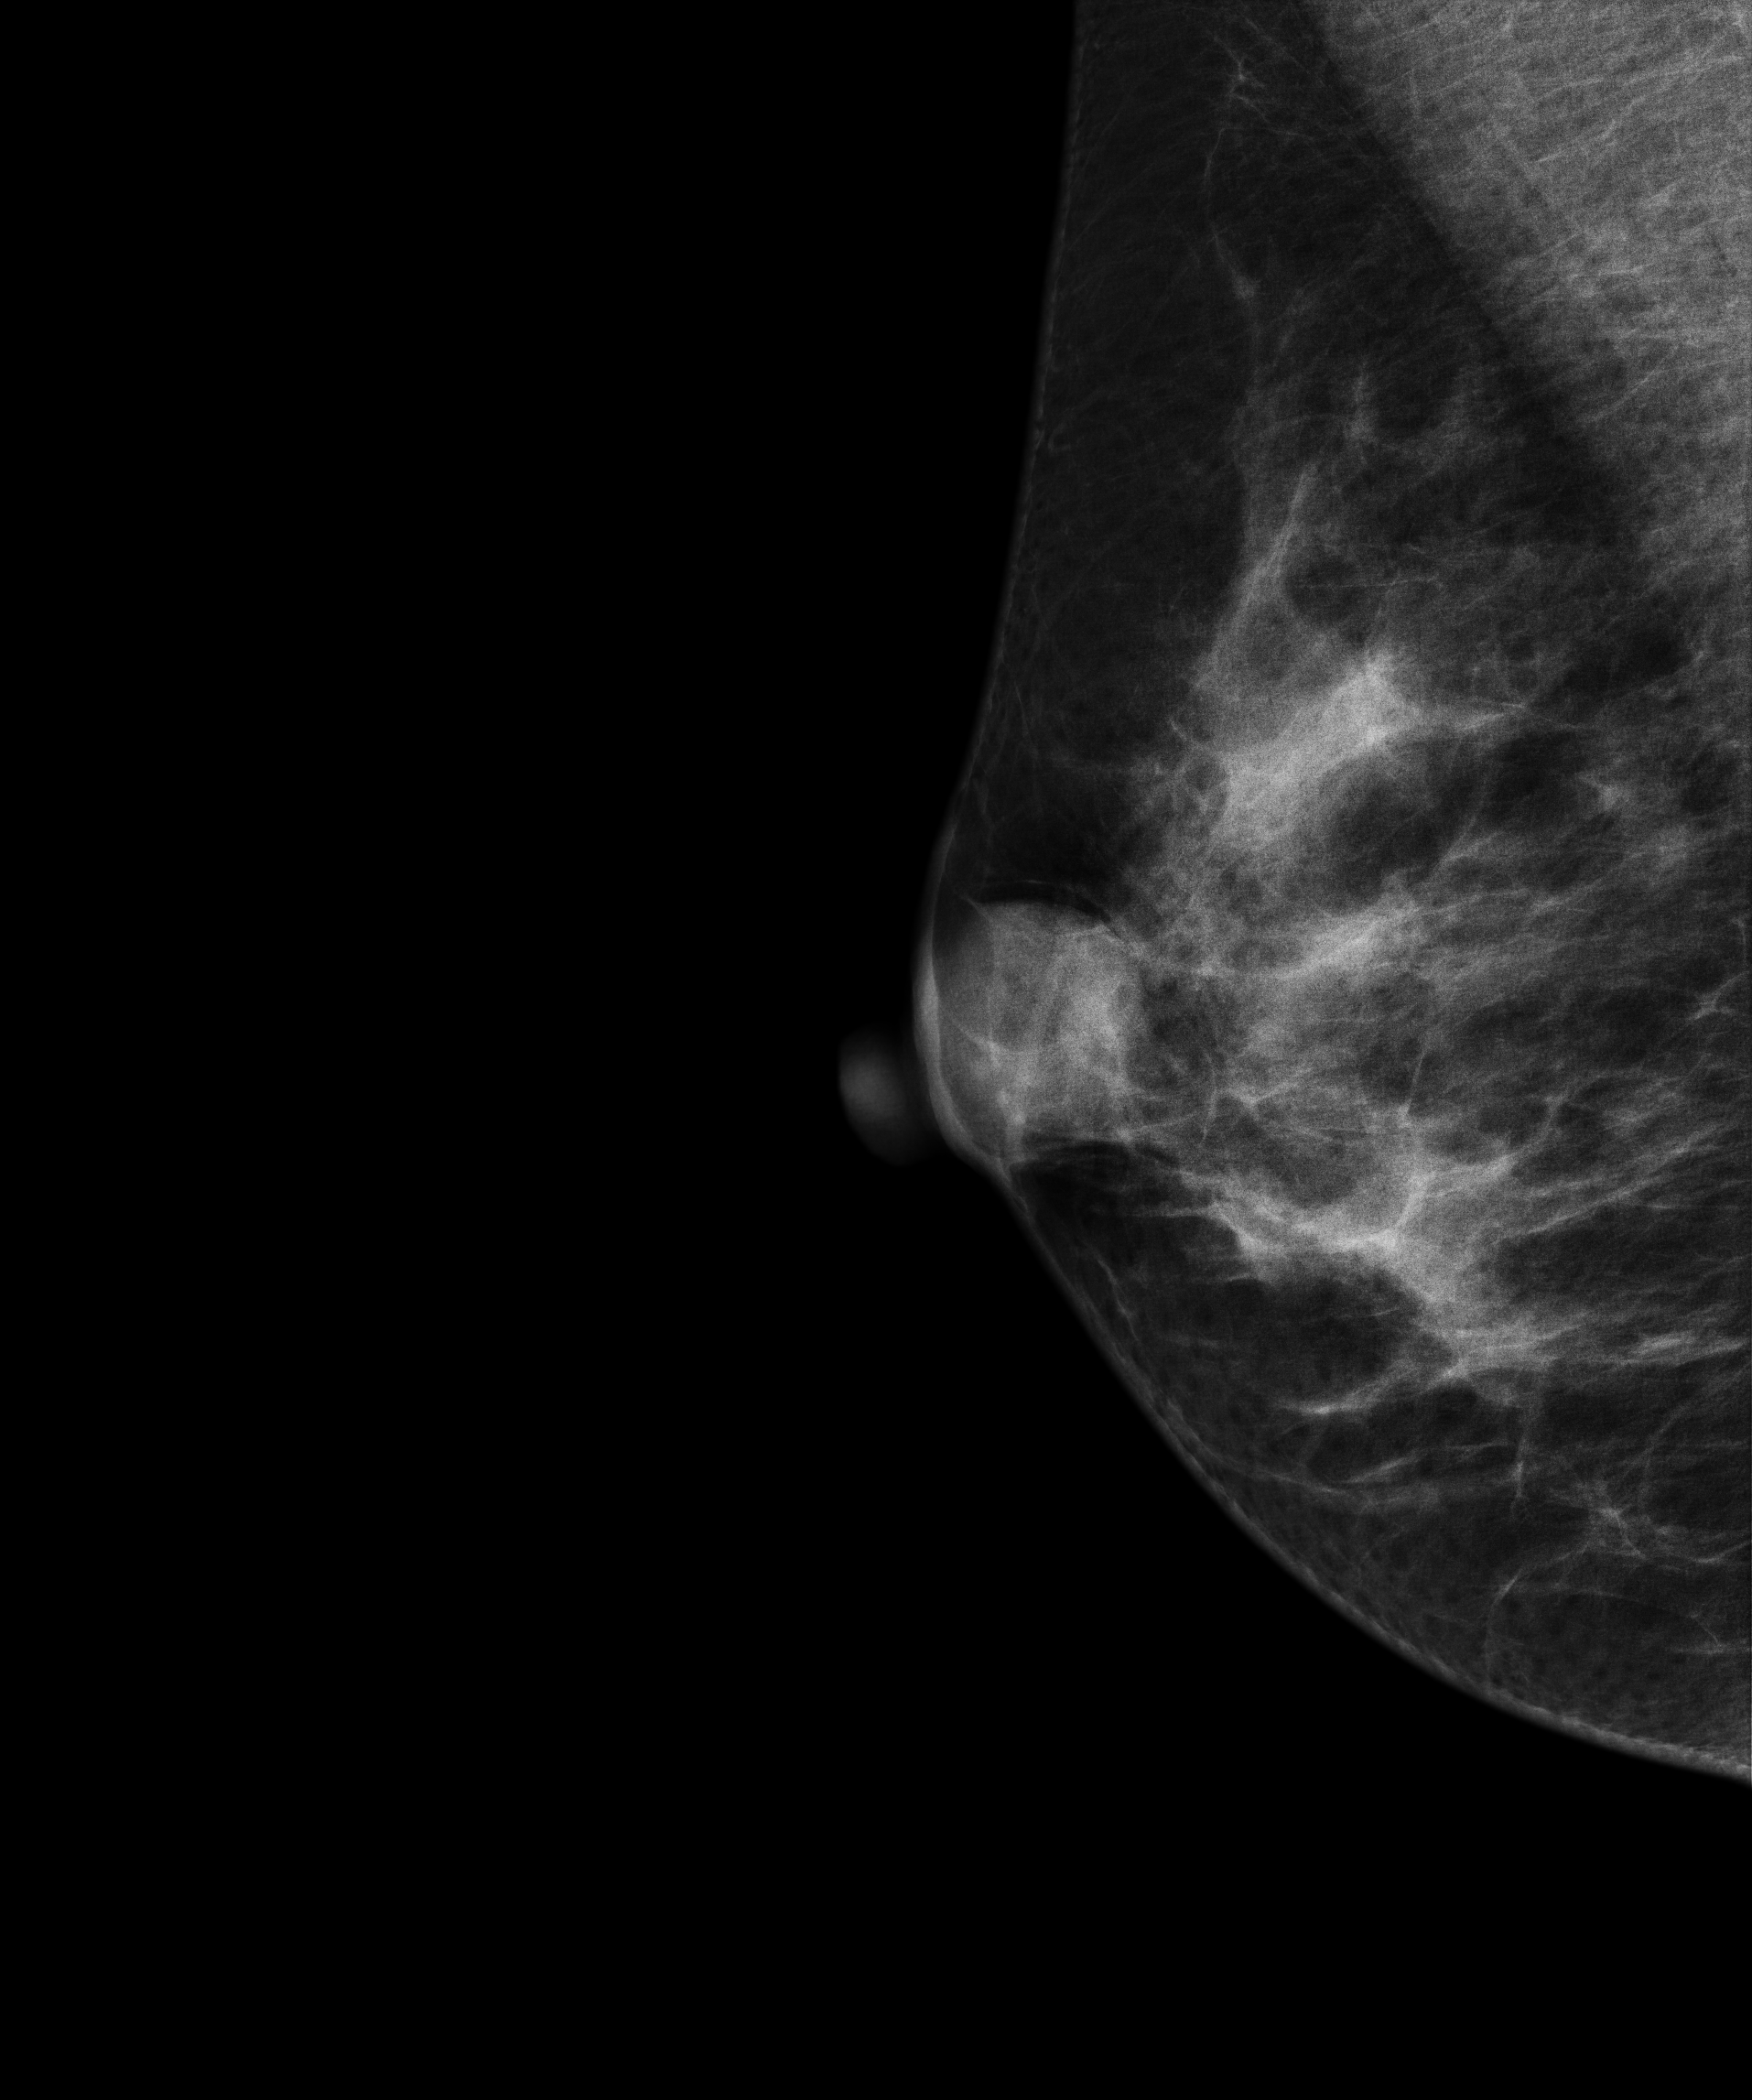
Right-breast mammogram, MLO. Patient age 36.
This breast has a mass, biopsy-proven benign.